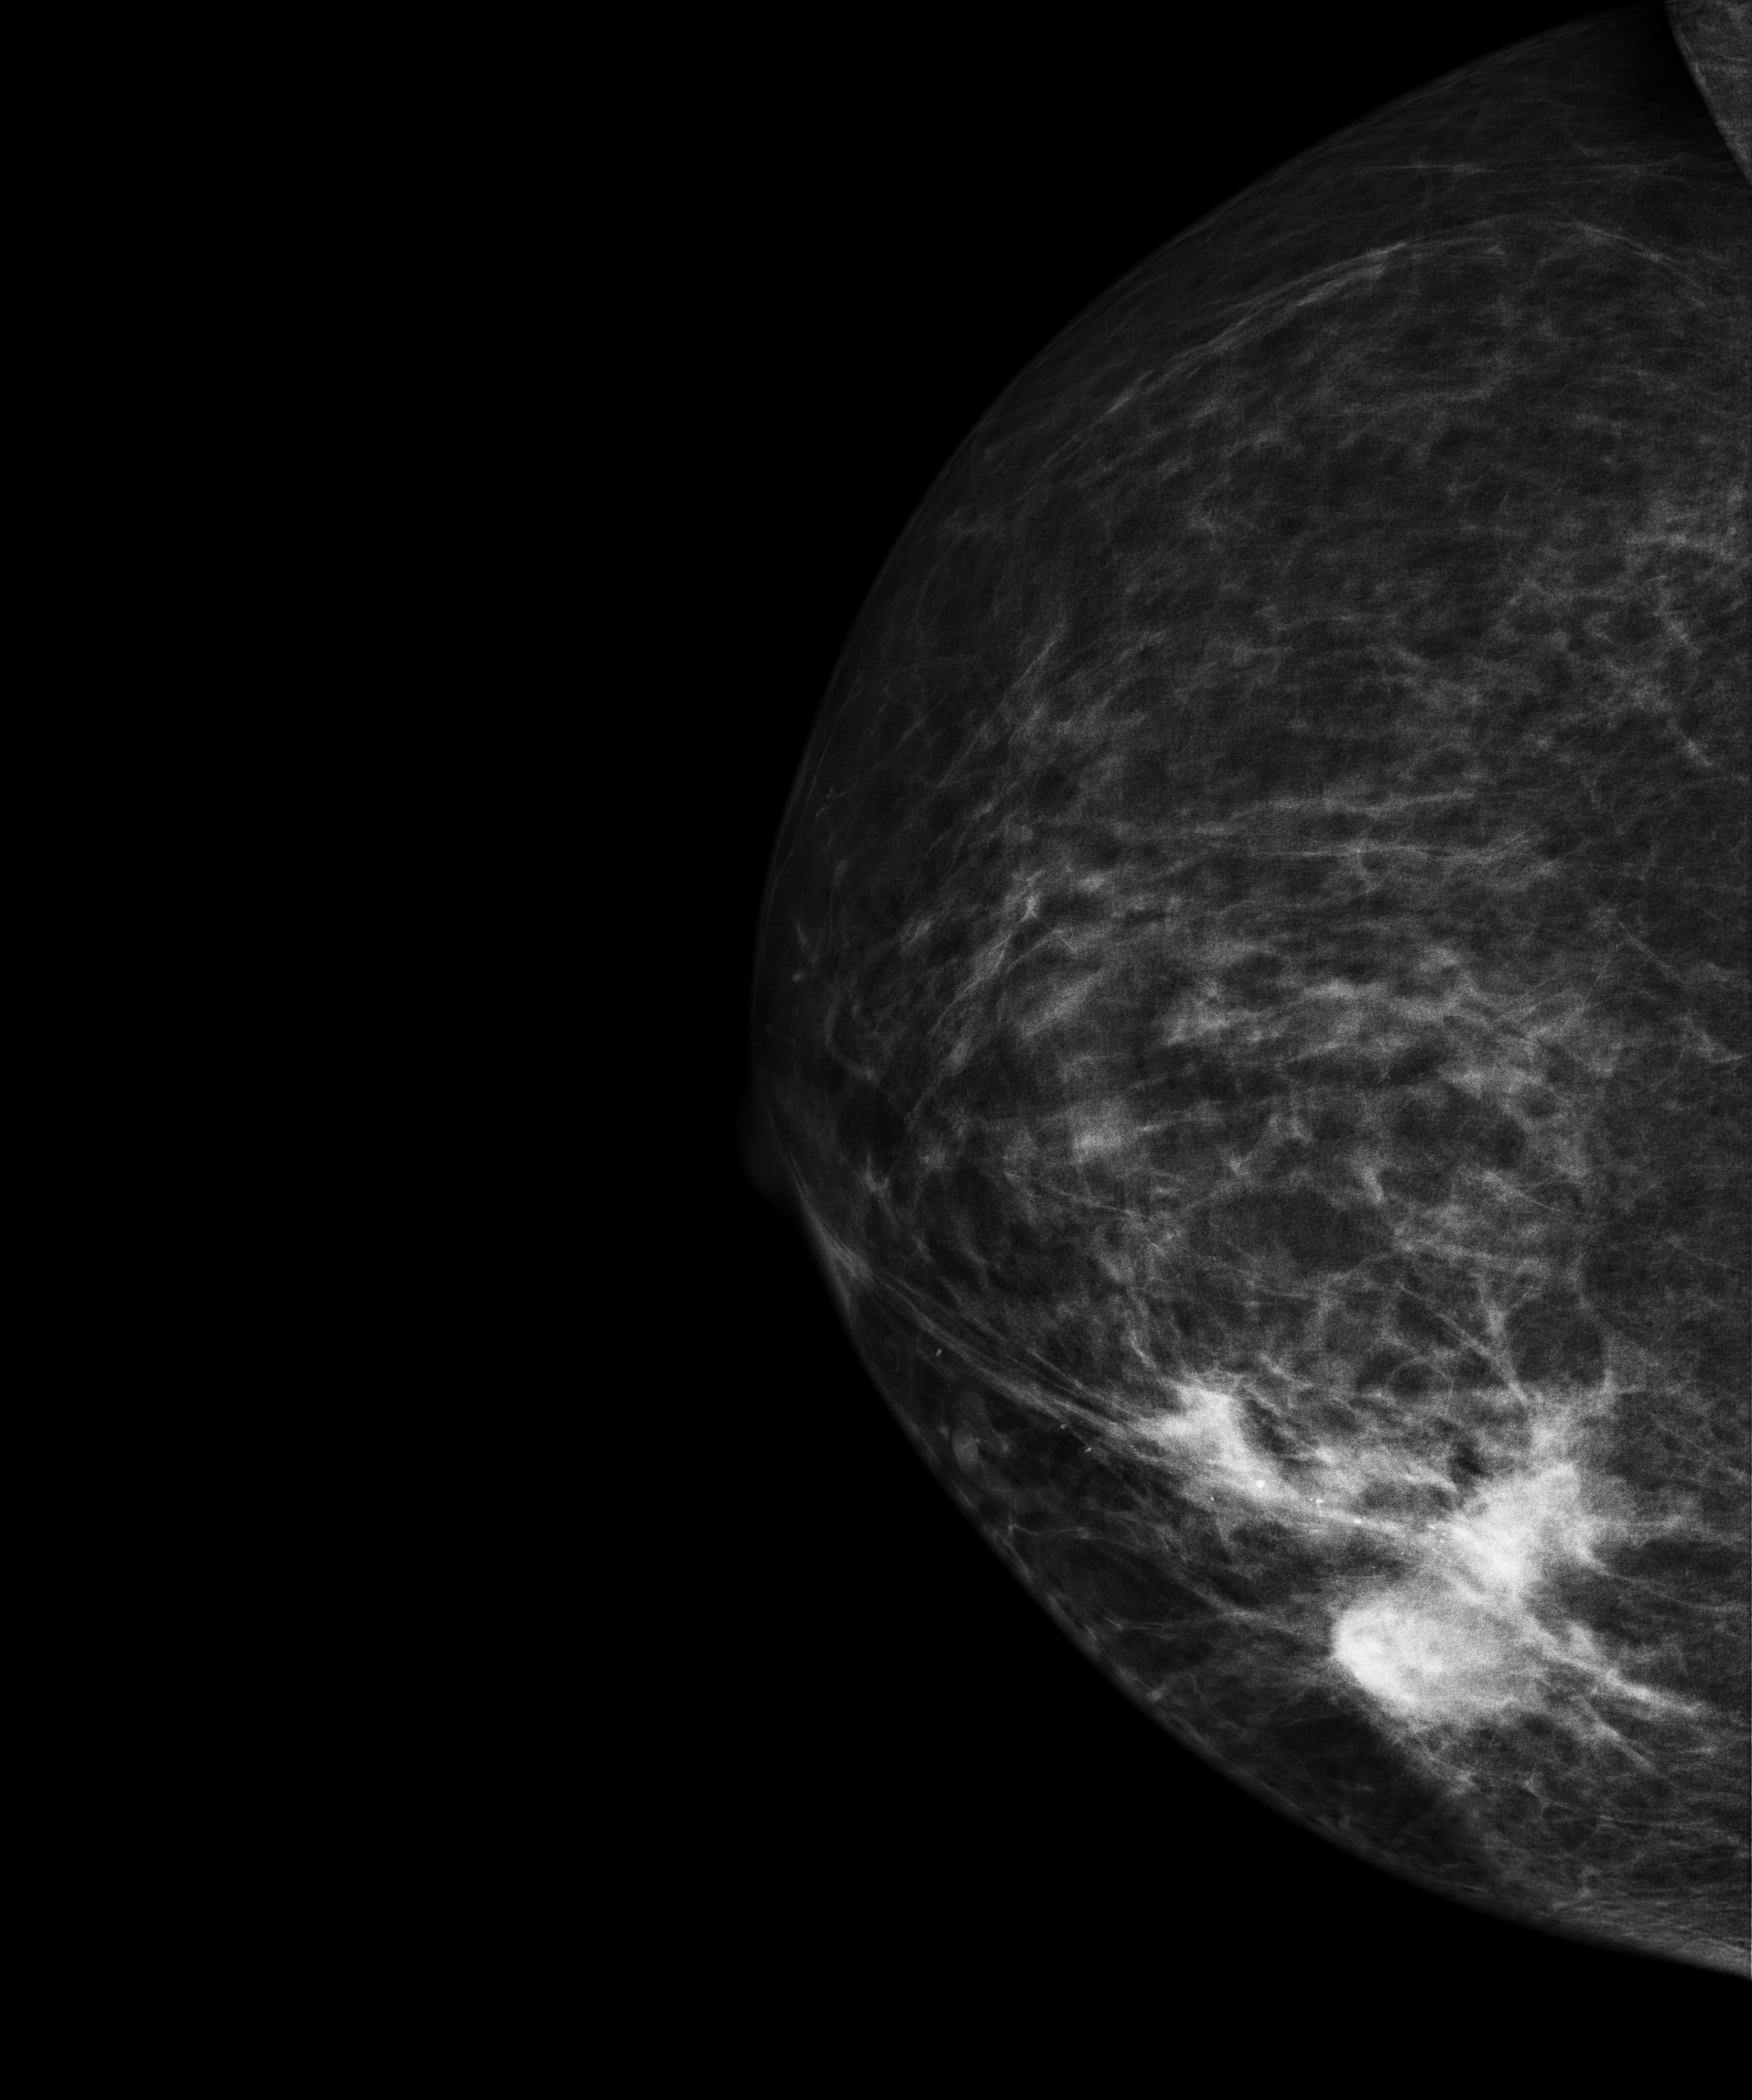
Cranio-caudal mammogram of the right breast. 68-year-old patient.
This breast has a mass and calcifications, biopsy-confirmed malignant. Molecular subtype: HER2-enriched.